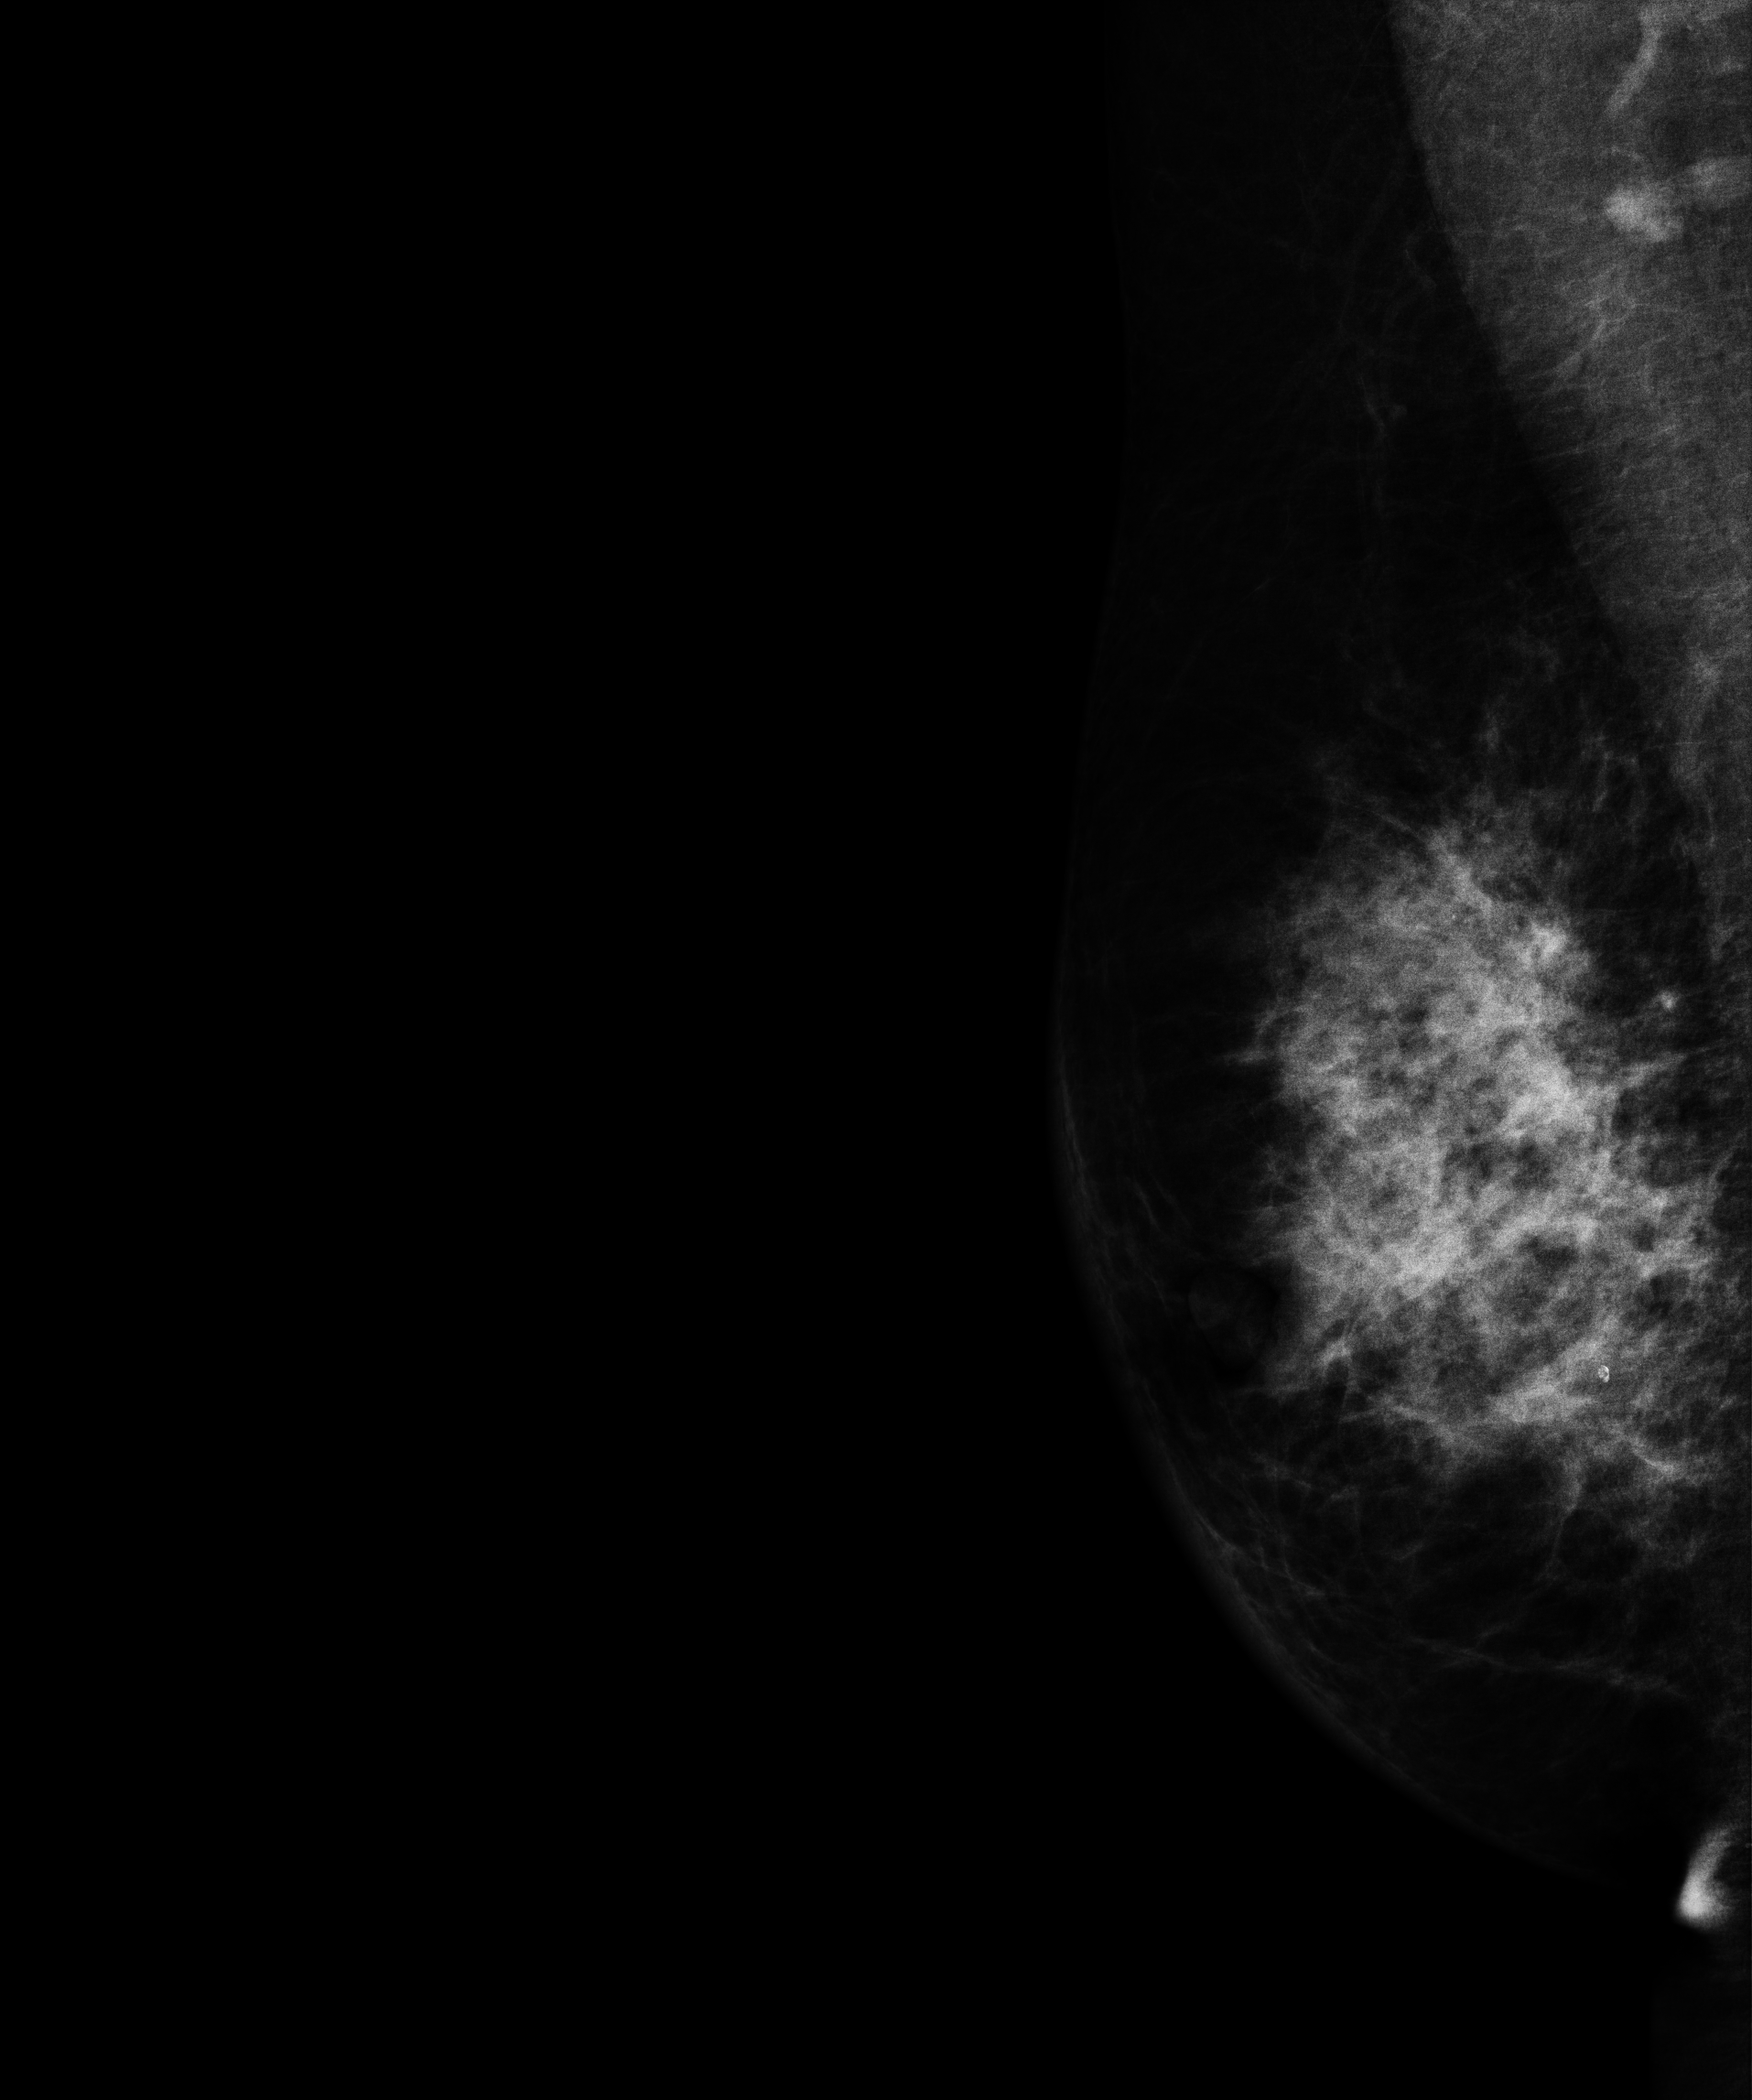
Digital mammography. Right breast, MLO projection. Patient age 62.
This breast has a mass, biopsy-confirmed malignant.